Digital mammography. Left breast, CC projection. 45 y/o patient.
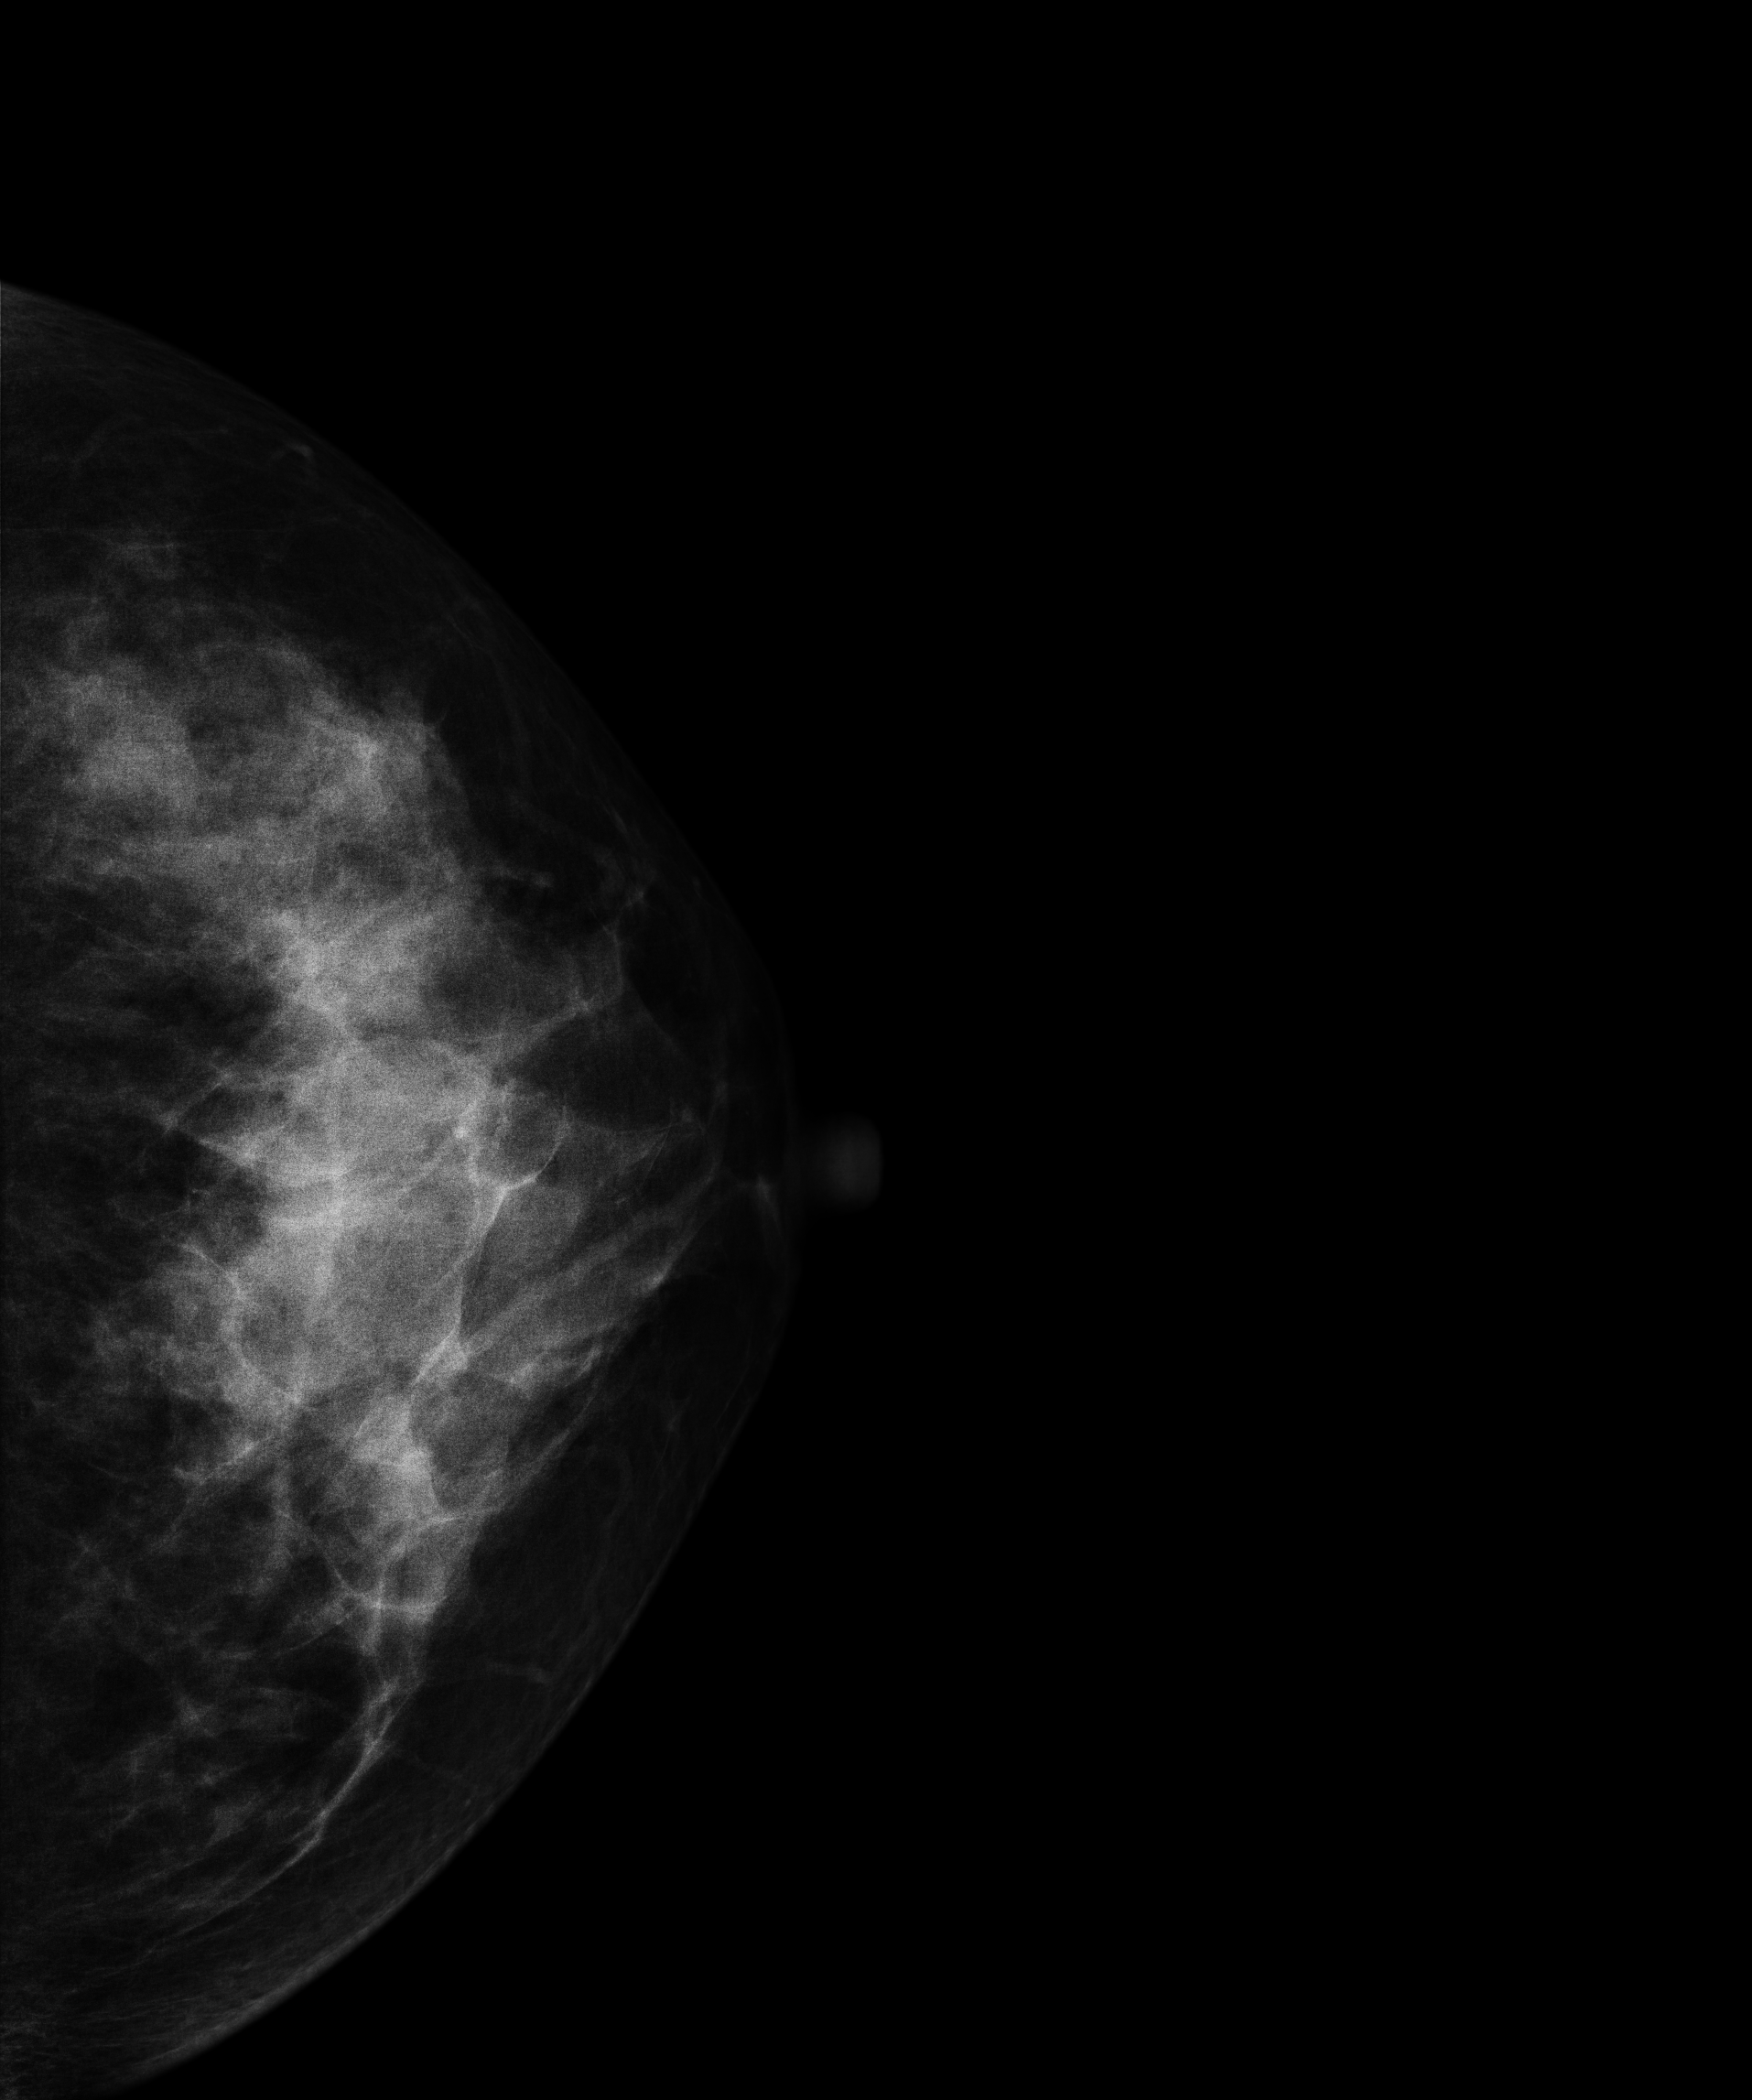
Contralateral breast — no documented abnormality on this side.